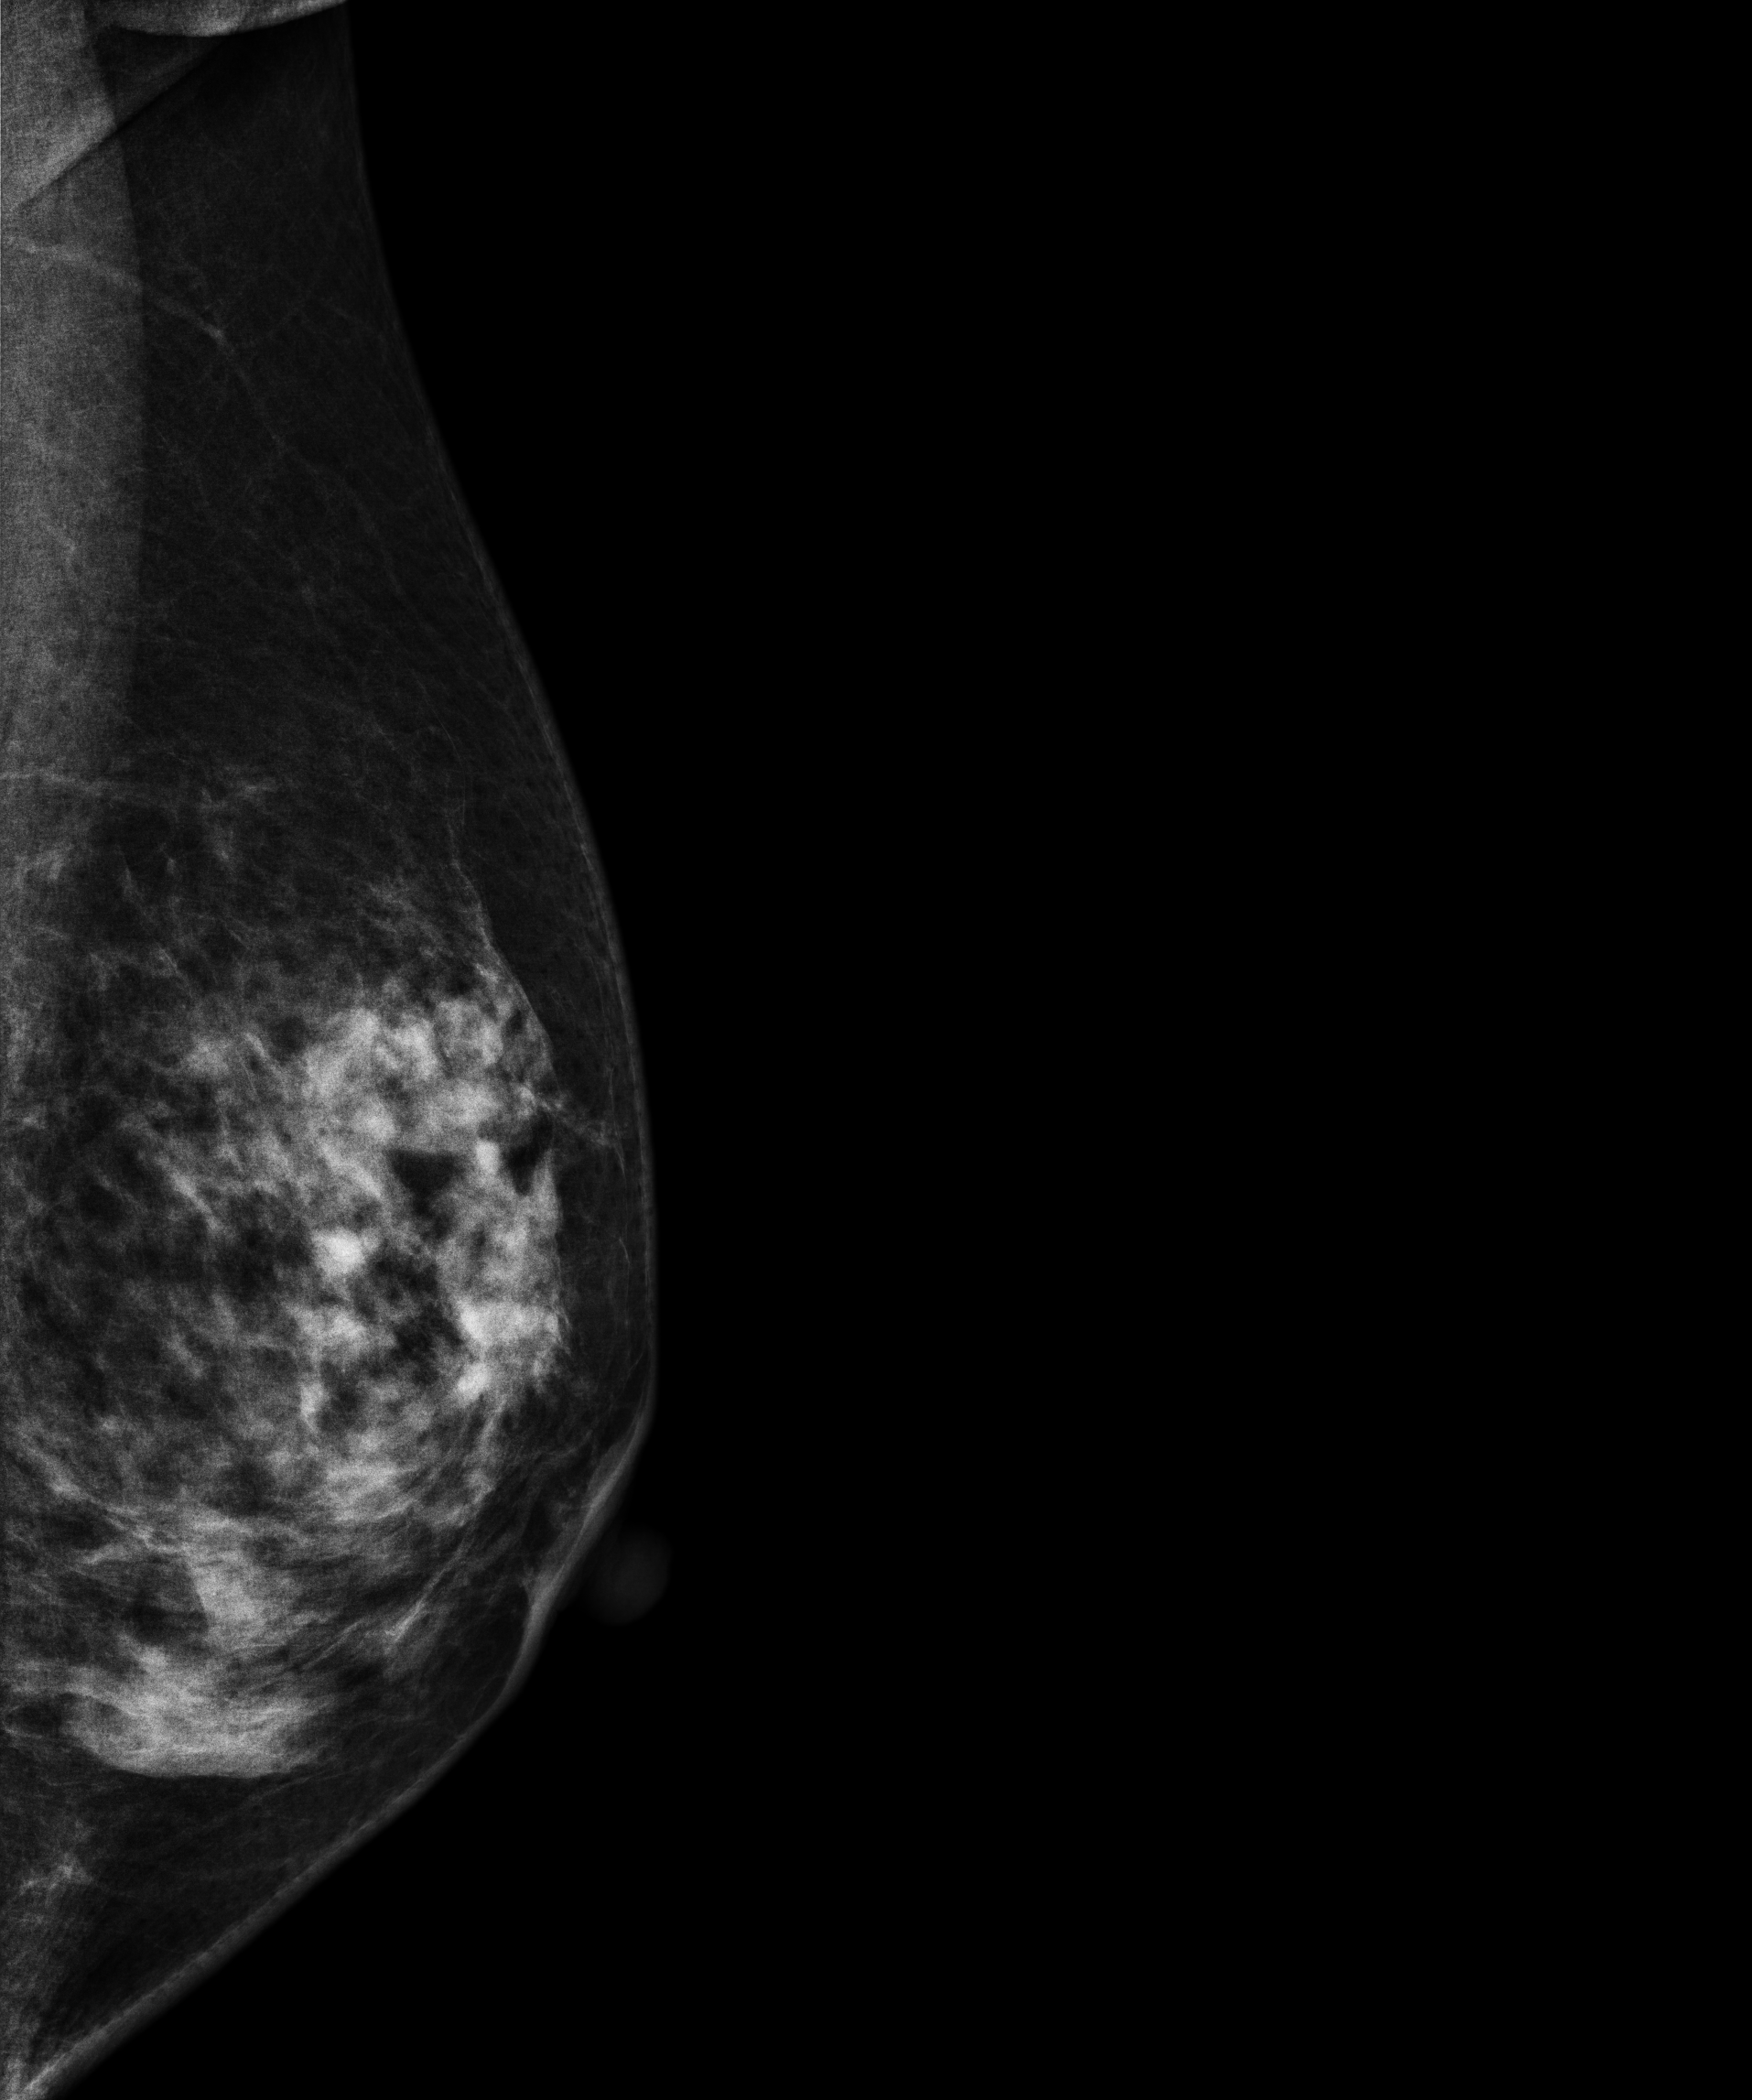
Mammogram — left medio-lateral oblique. 58 y/o patient.
This breast has a mass, histologically confirmed malignant. Molecular subtype: luminal B.